Cranio-caudal mammogram of the right breast. 47 y/o patient.
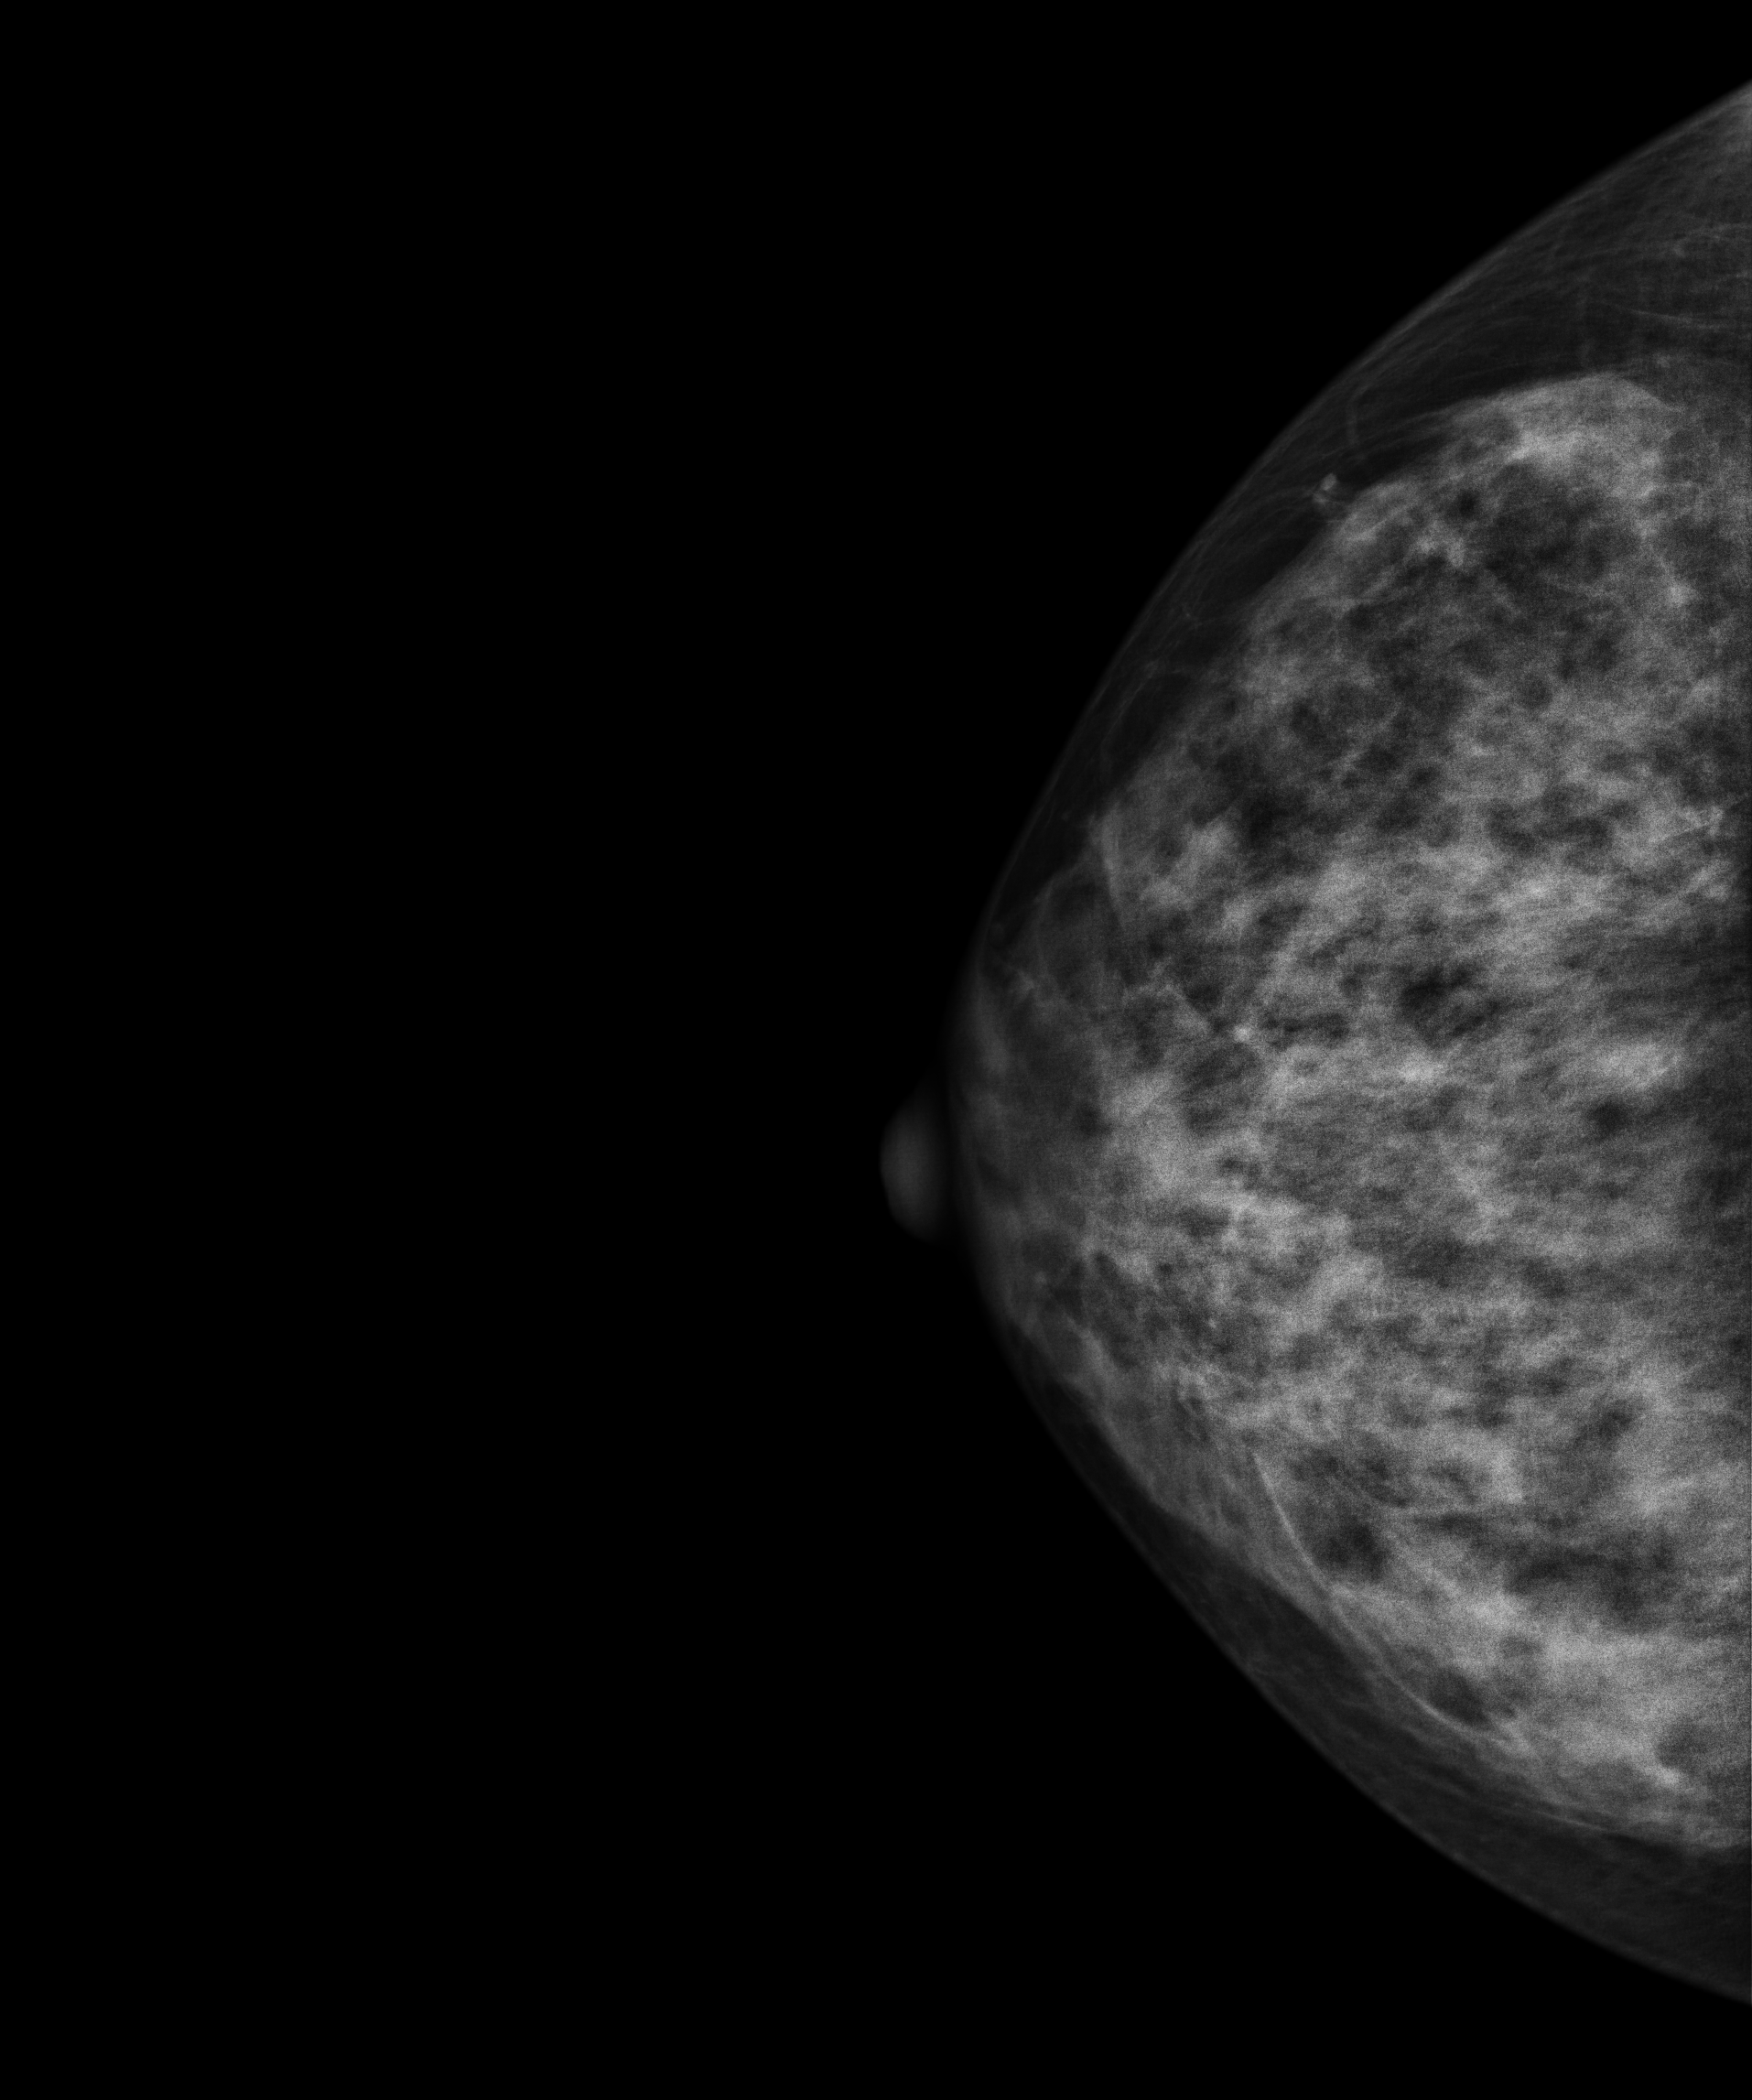
Contralateral breast — no documented abnormality on this side.